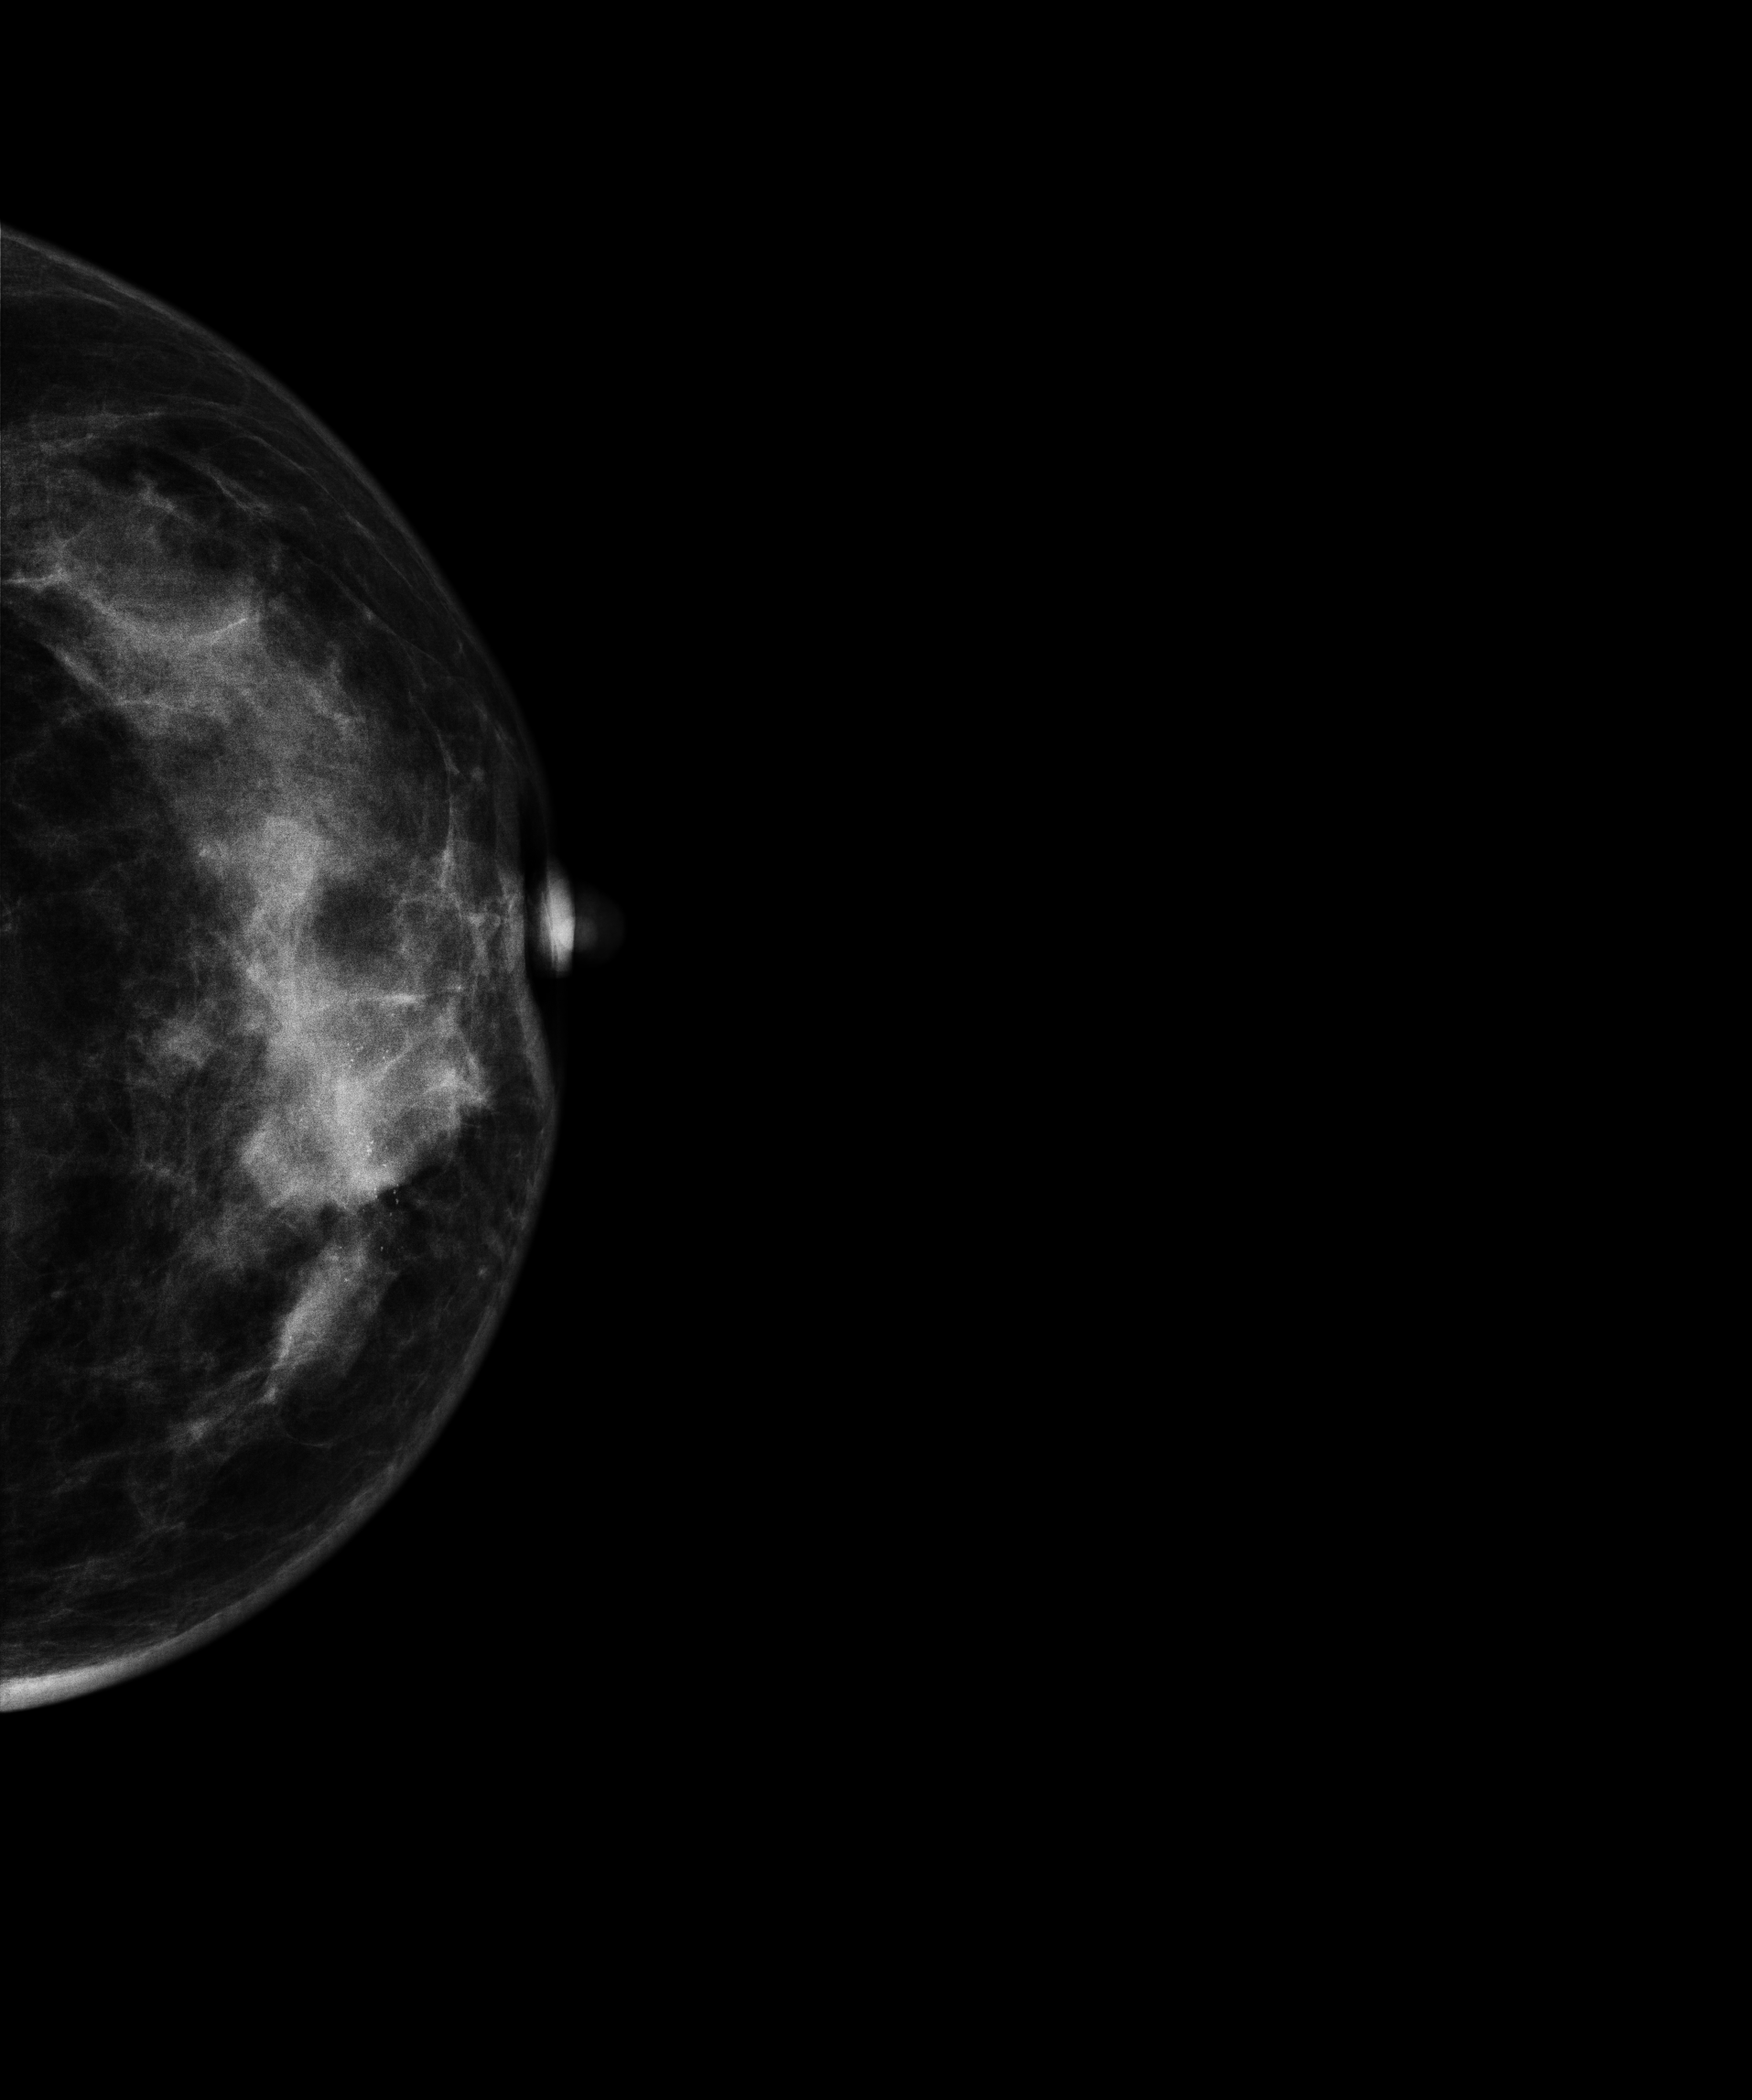
Mammogram — left CC. 43-year-old patient.
This breast has a mass and calcifications, biopsy-proven malignant.